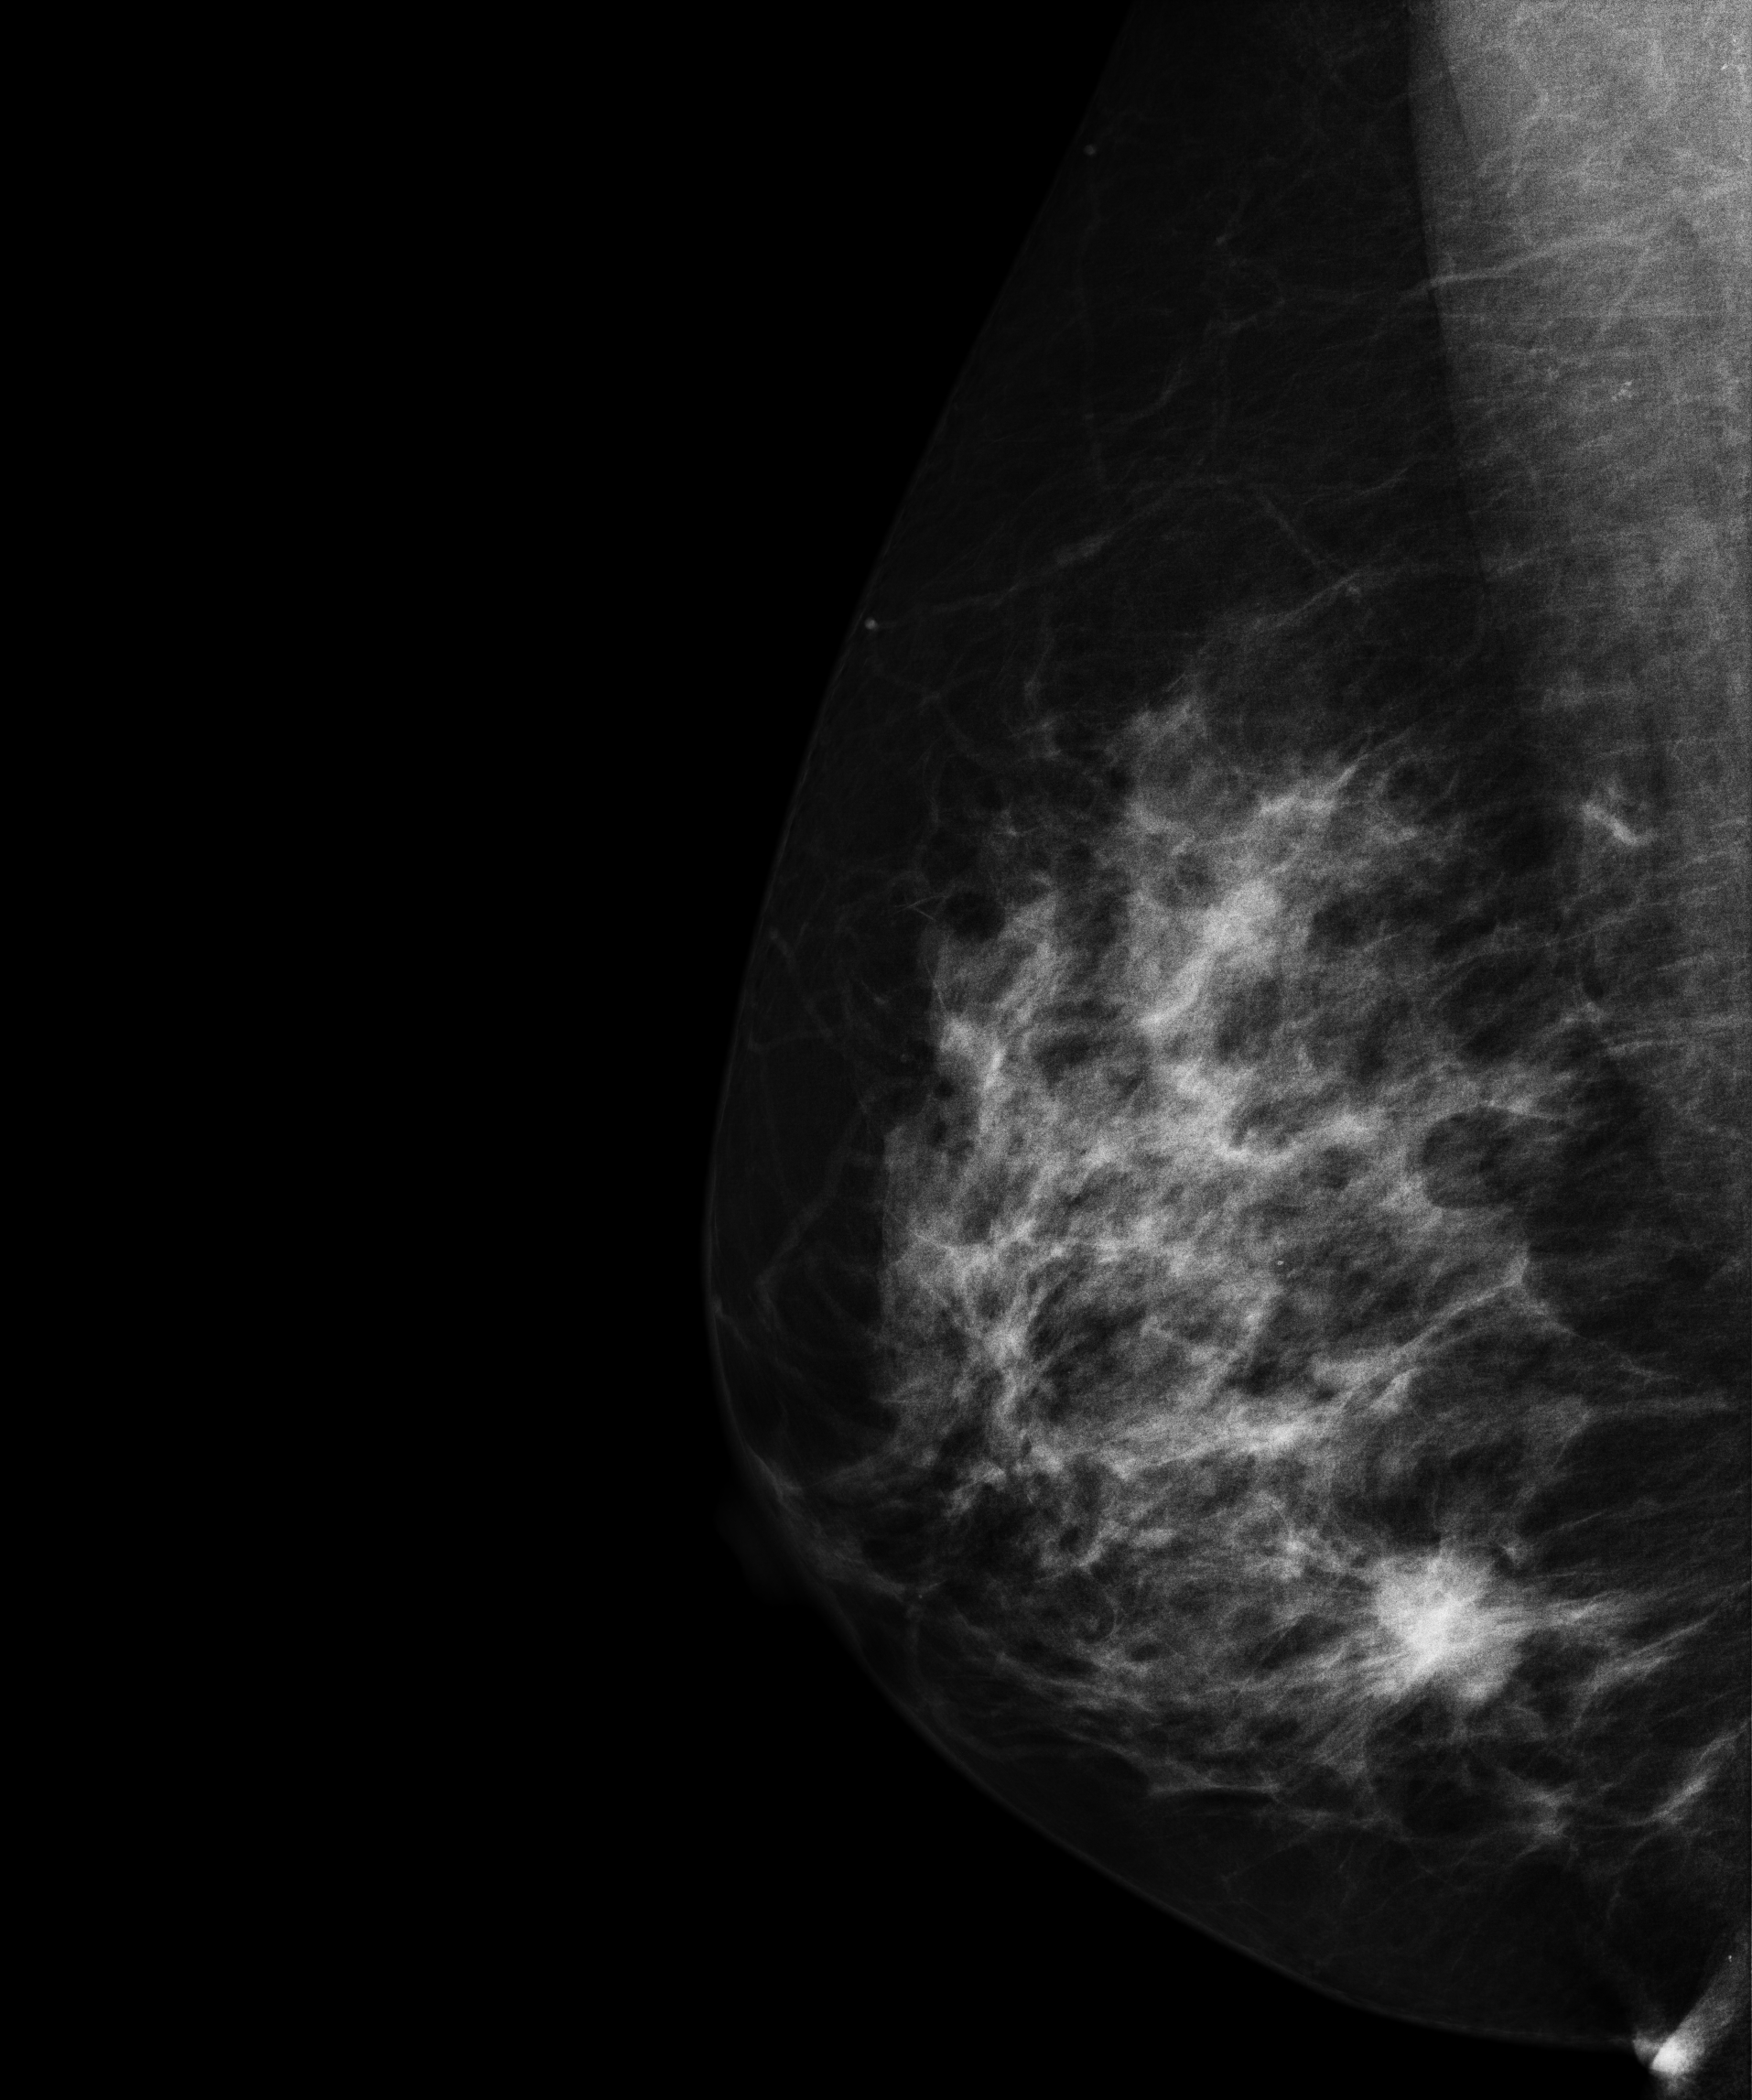
Digital mammography. Right breast, medio-lateral oblique projection. 52 y/o patient.
This breast has a mass, pathology-confirmed malignant.